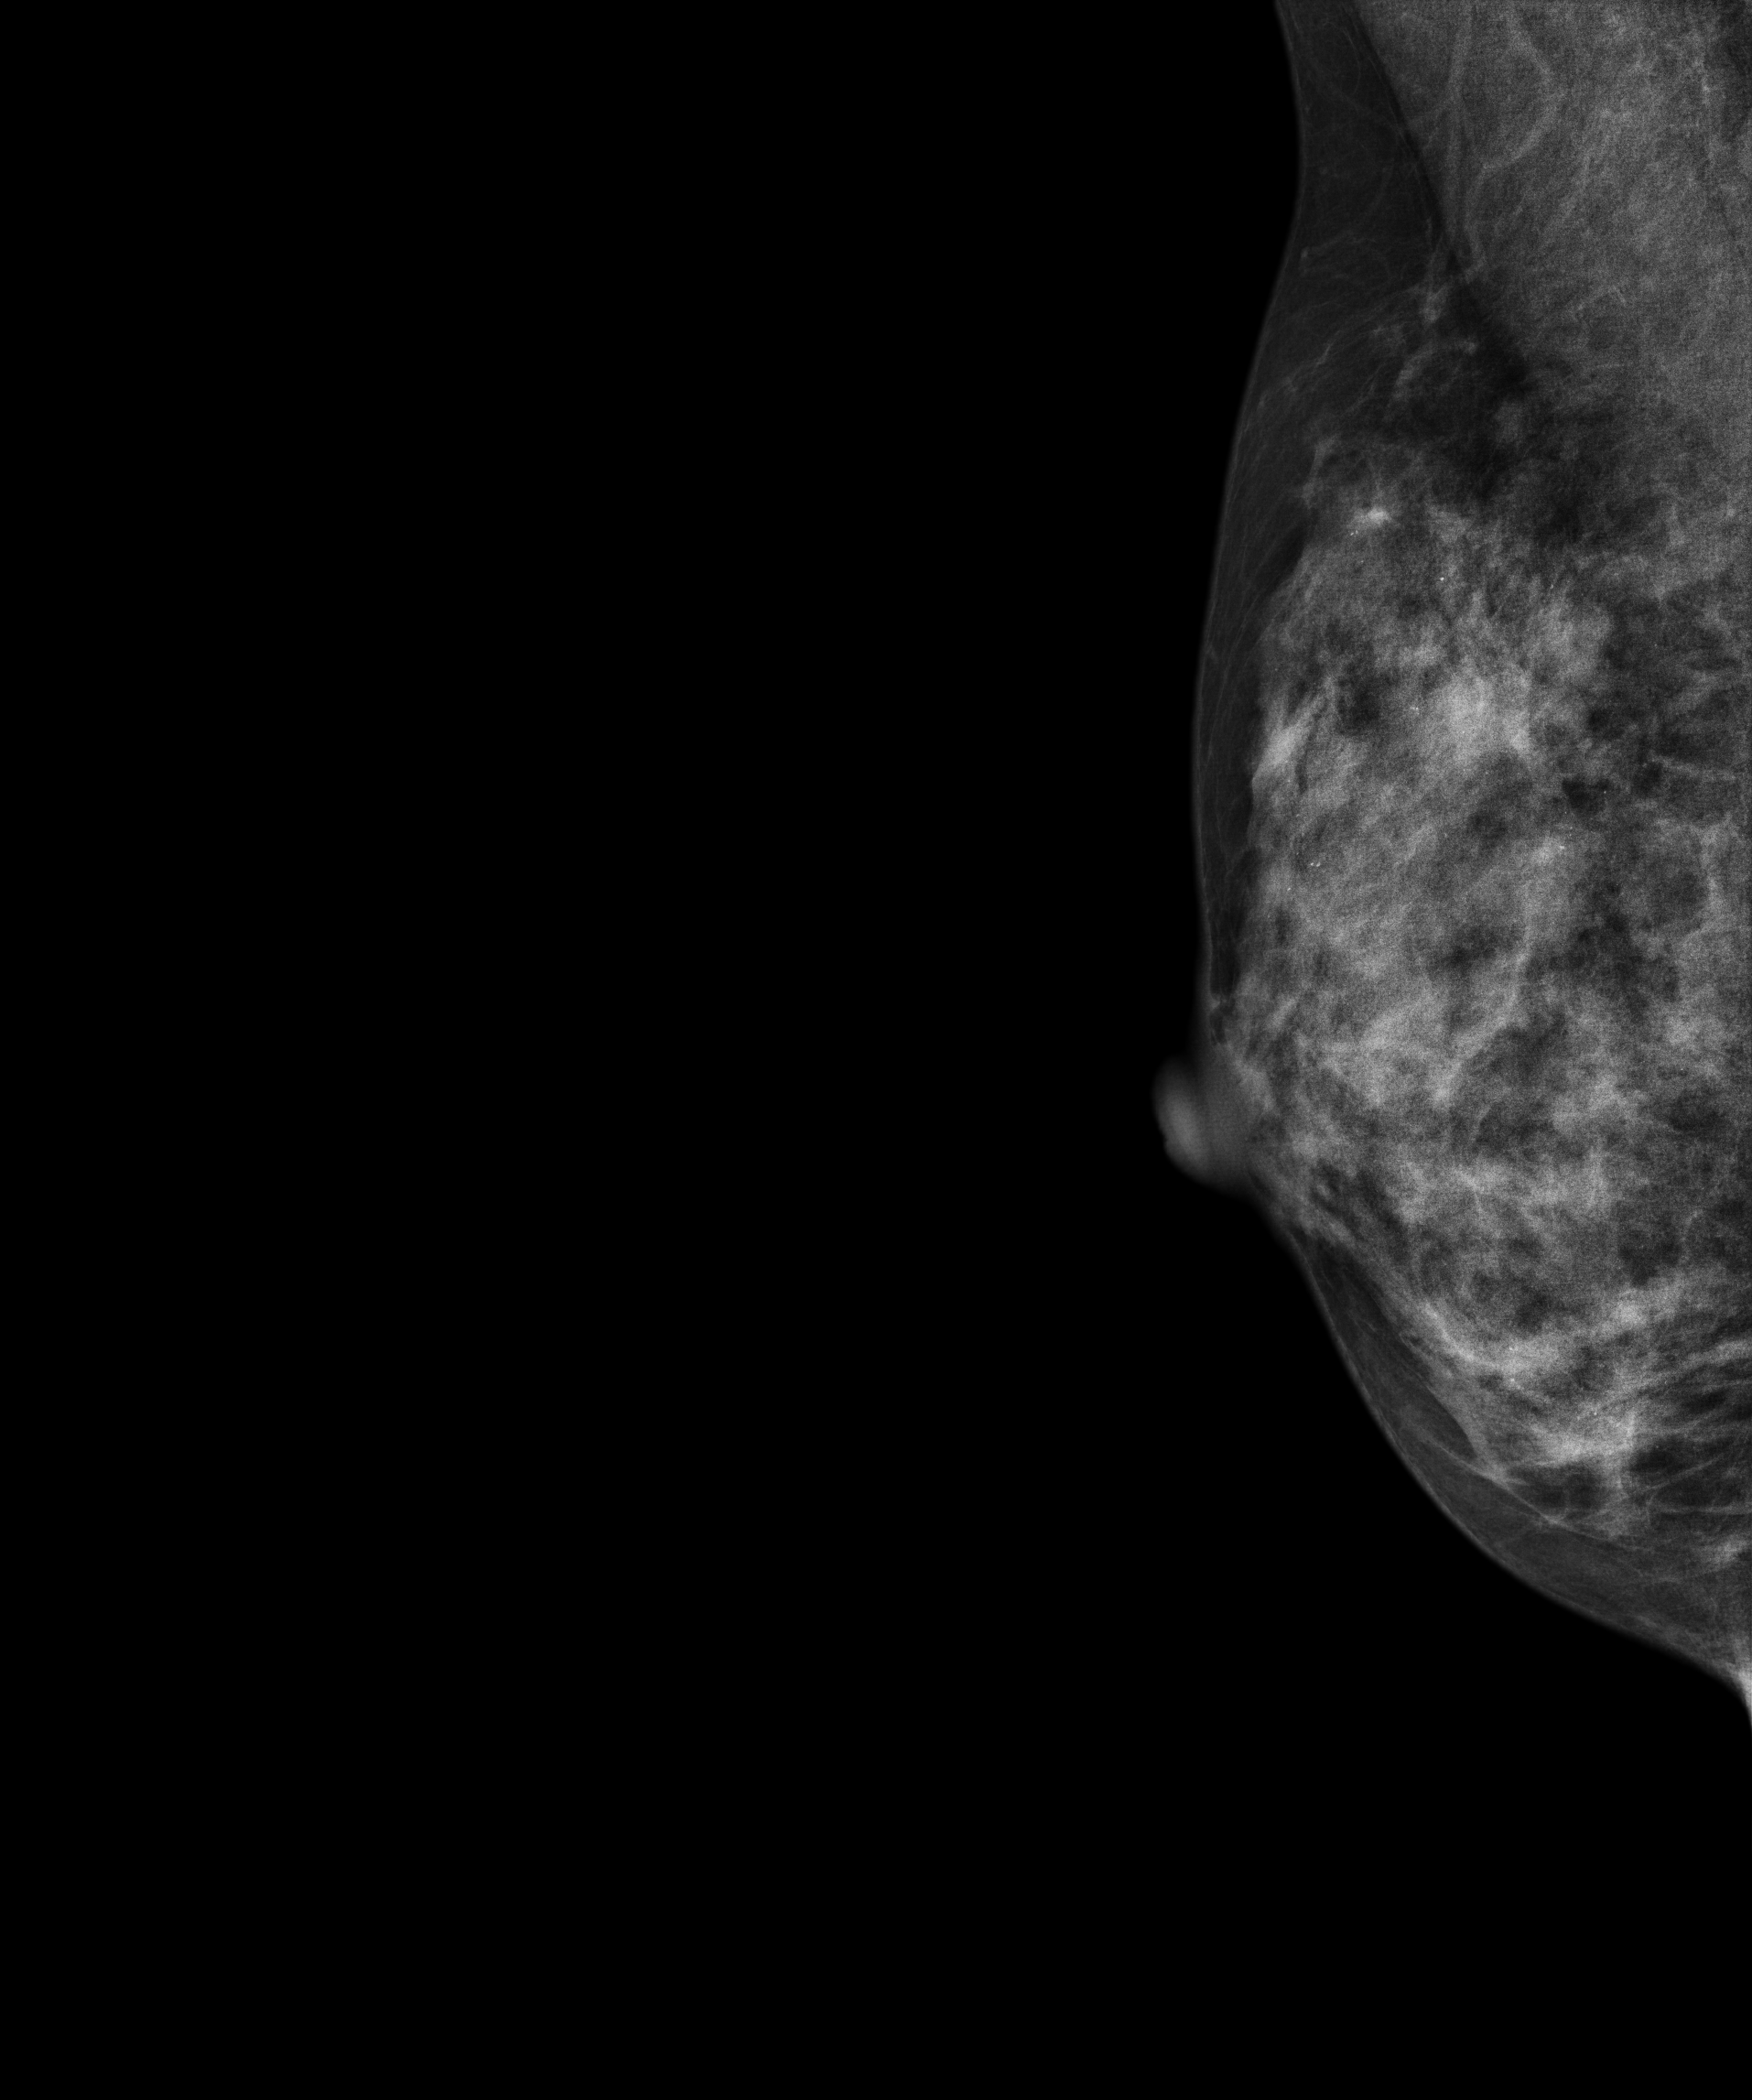
Mammogram — right medio-lateral oblique. Patient age 44.
This breast has a mass and calcifications, biopsy-confirmed benign.